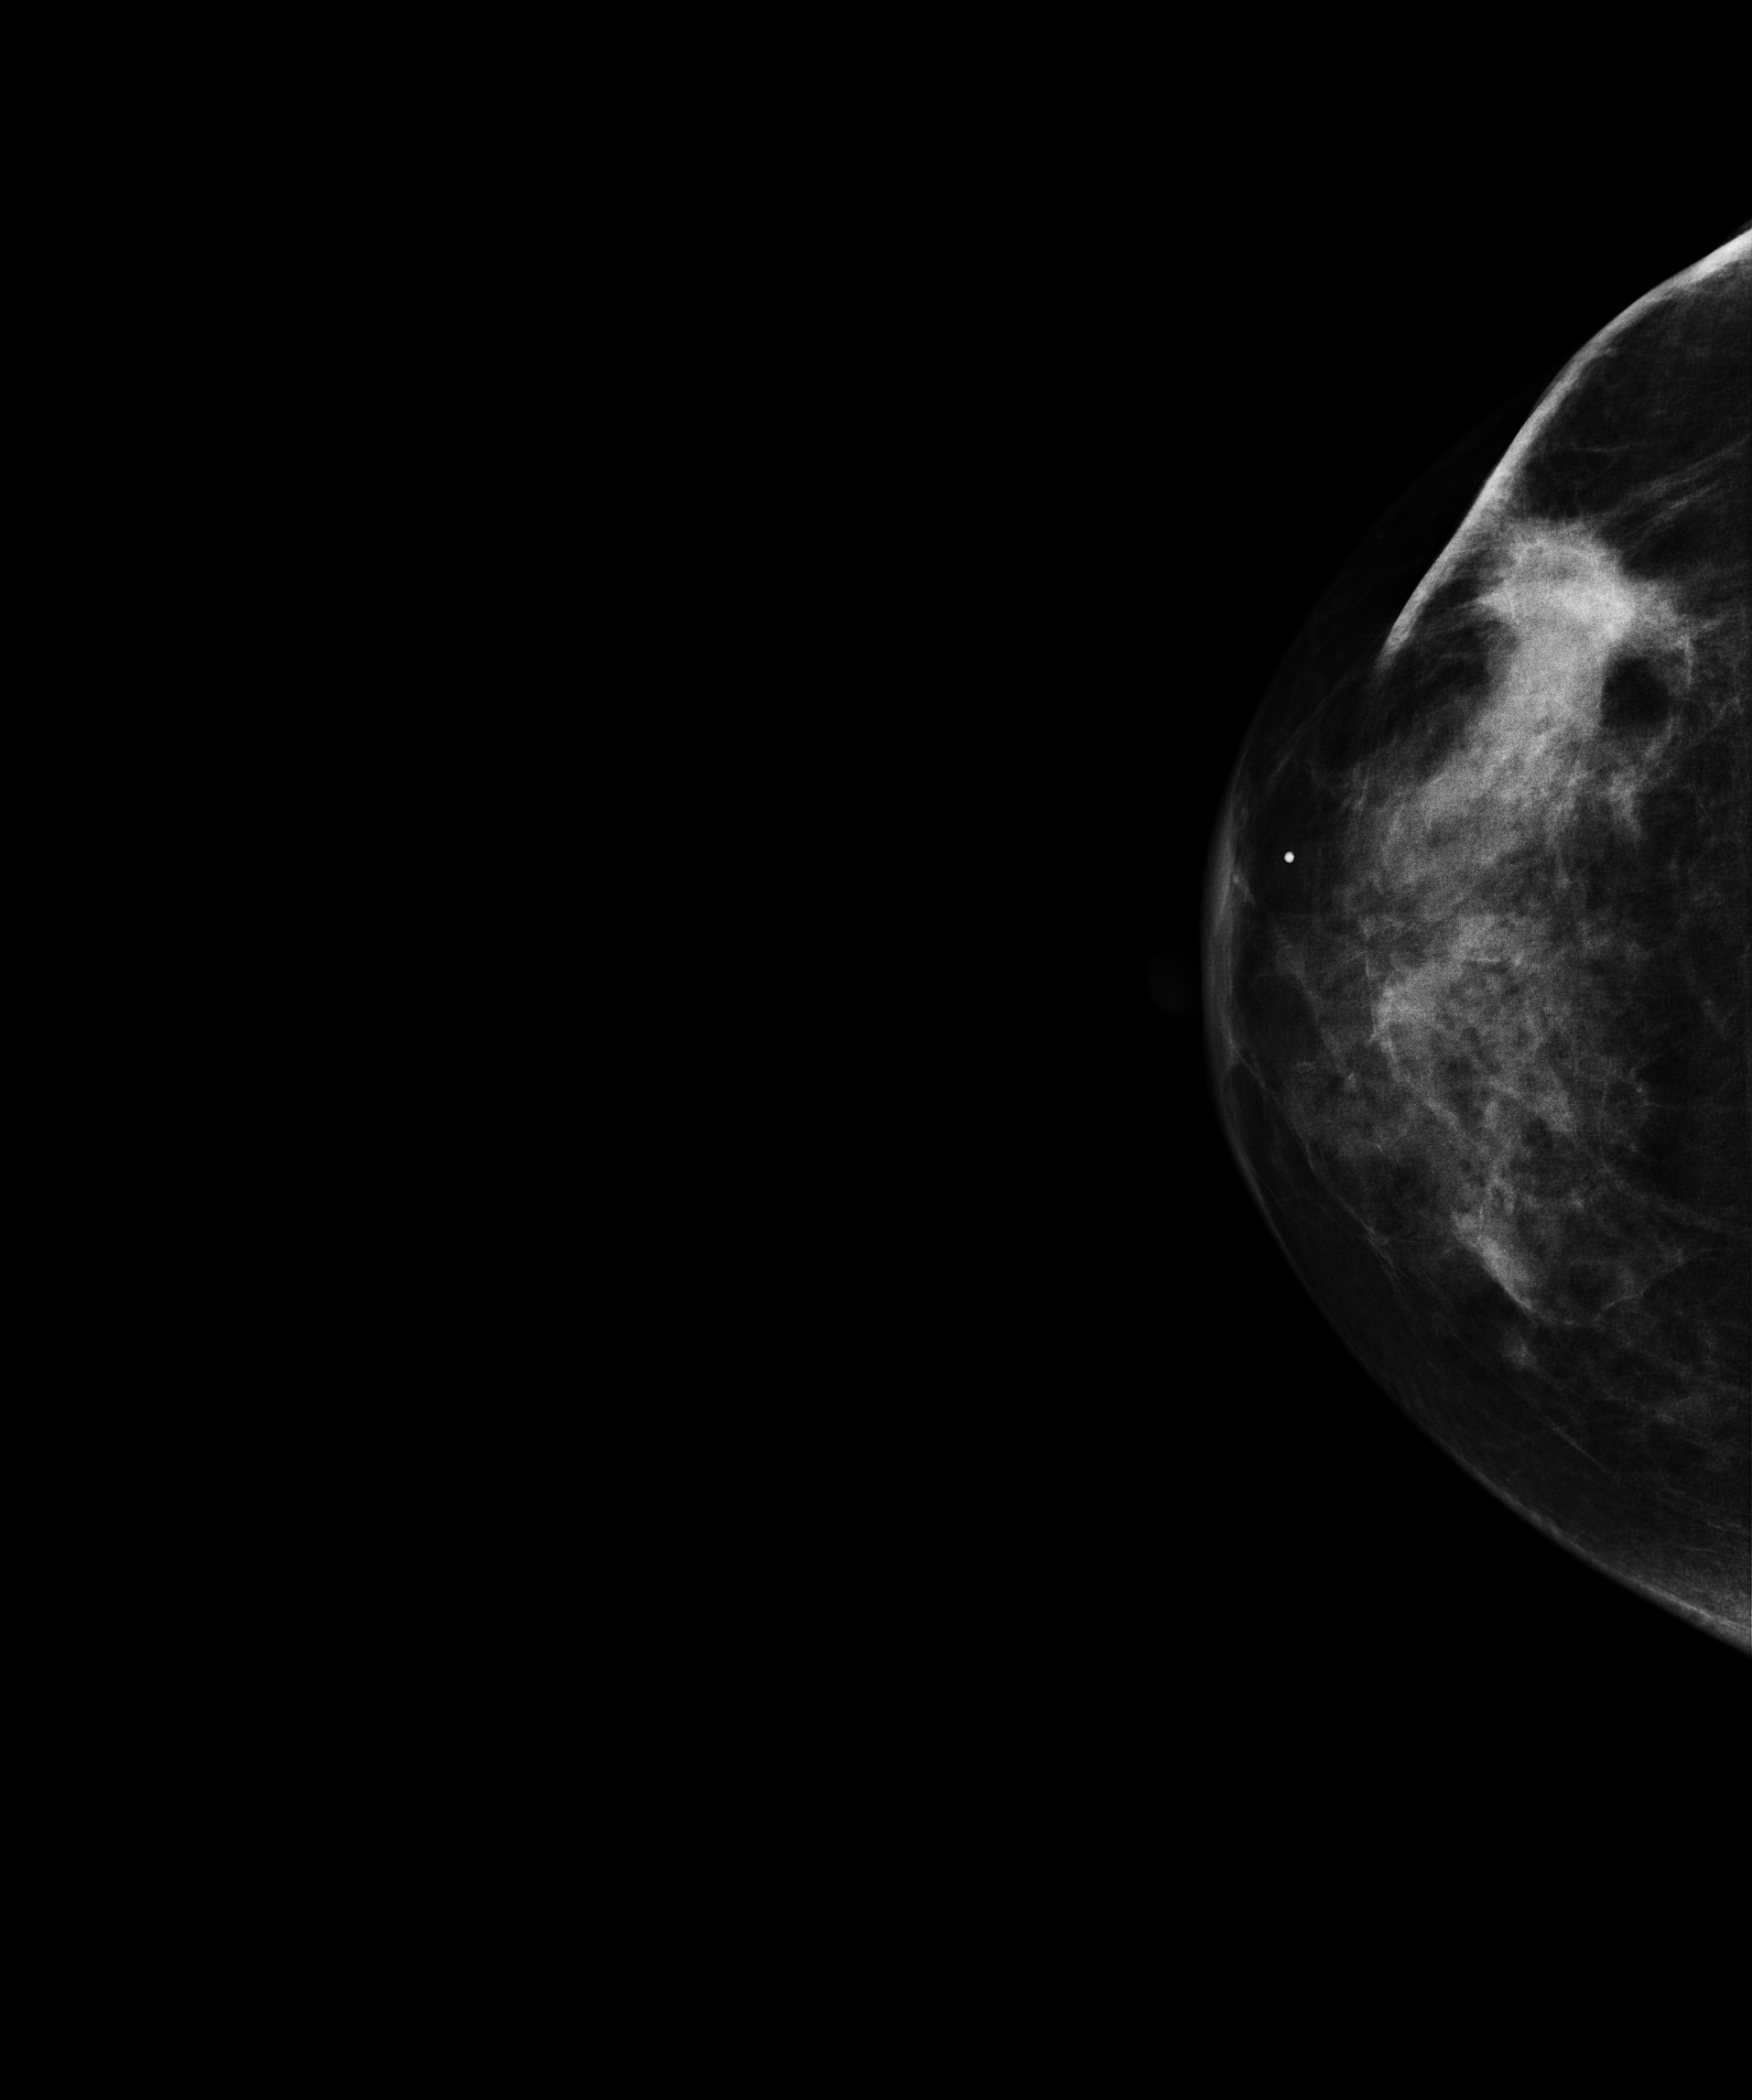
Mammogram — right CC. 58-year-old patient.
This breast has a mass, pathology-confirmed malignant.